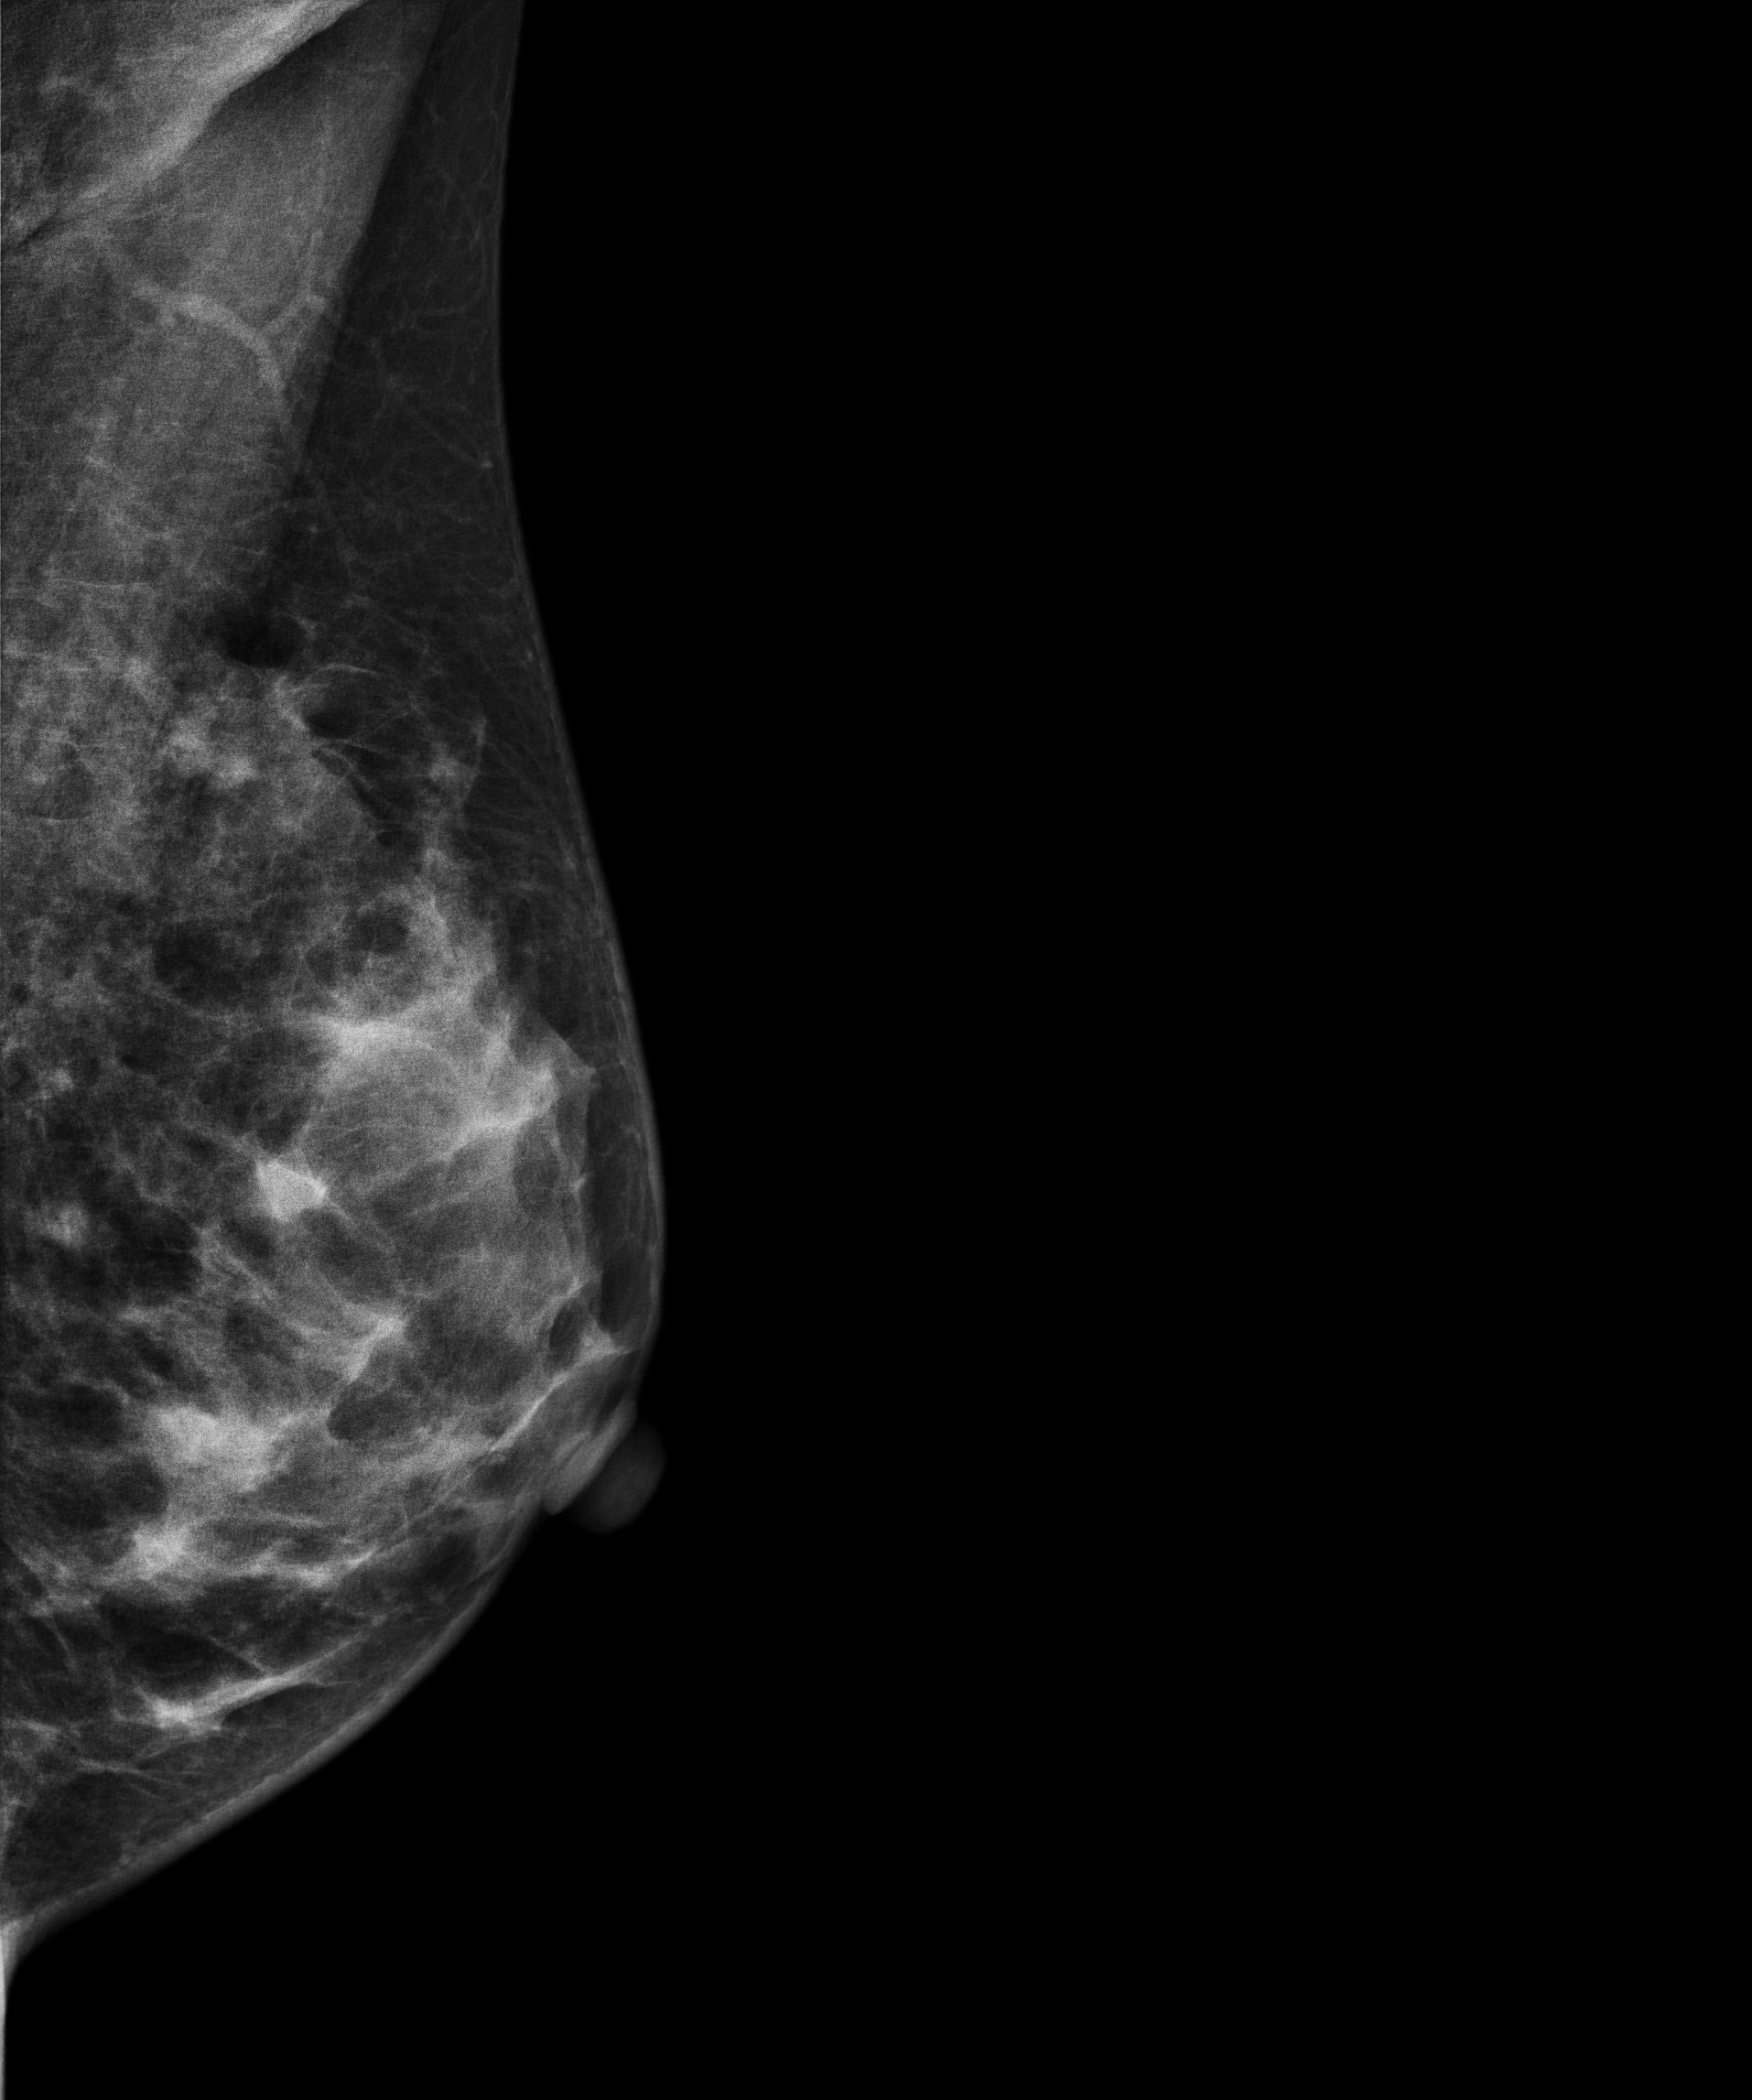
Mammogram — left medio-lateral oblique. 42-year-old patient.
This breast has a mass, biopsy-confirmed malignant. Molecular subtype: luminal B.